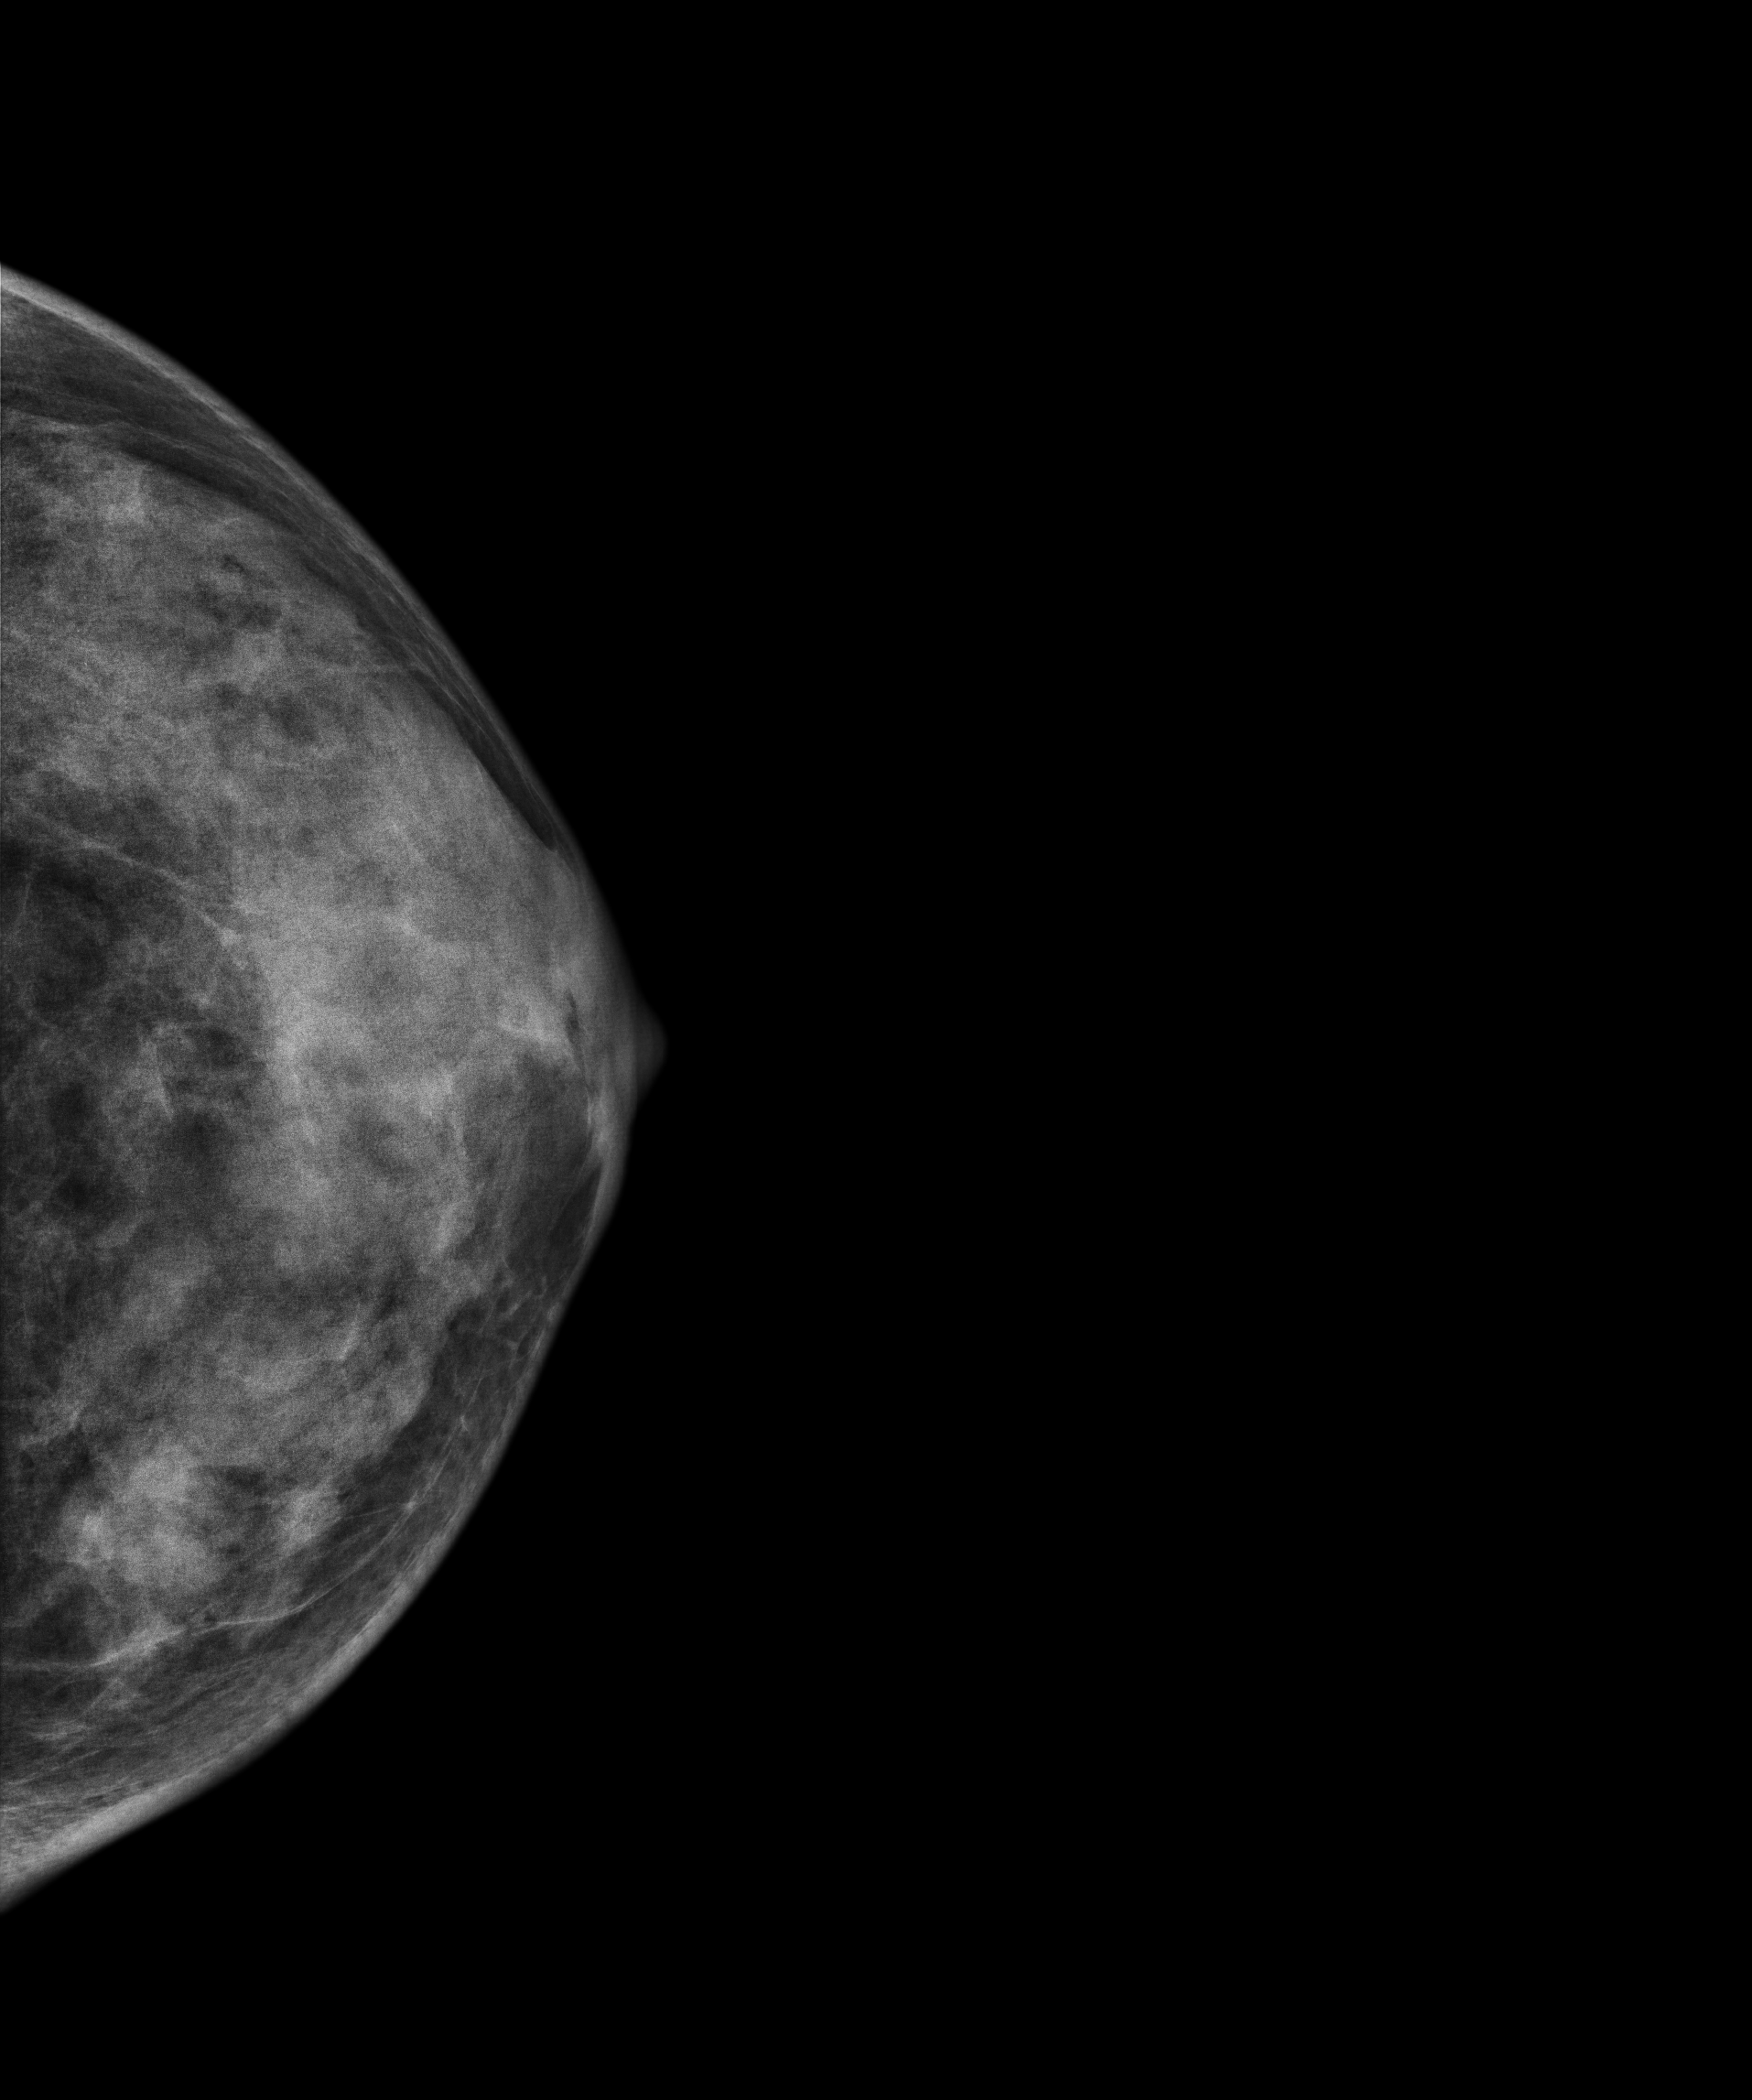
Digital mammography. Left breast, CC projection. Patient age 44.
This breast has a mass, biopsy-confirmed malignant. Molecular subtype: luminal B.